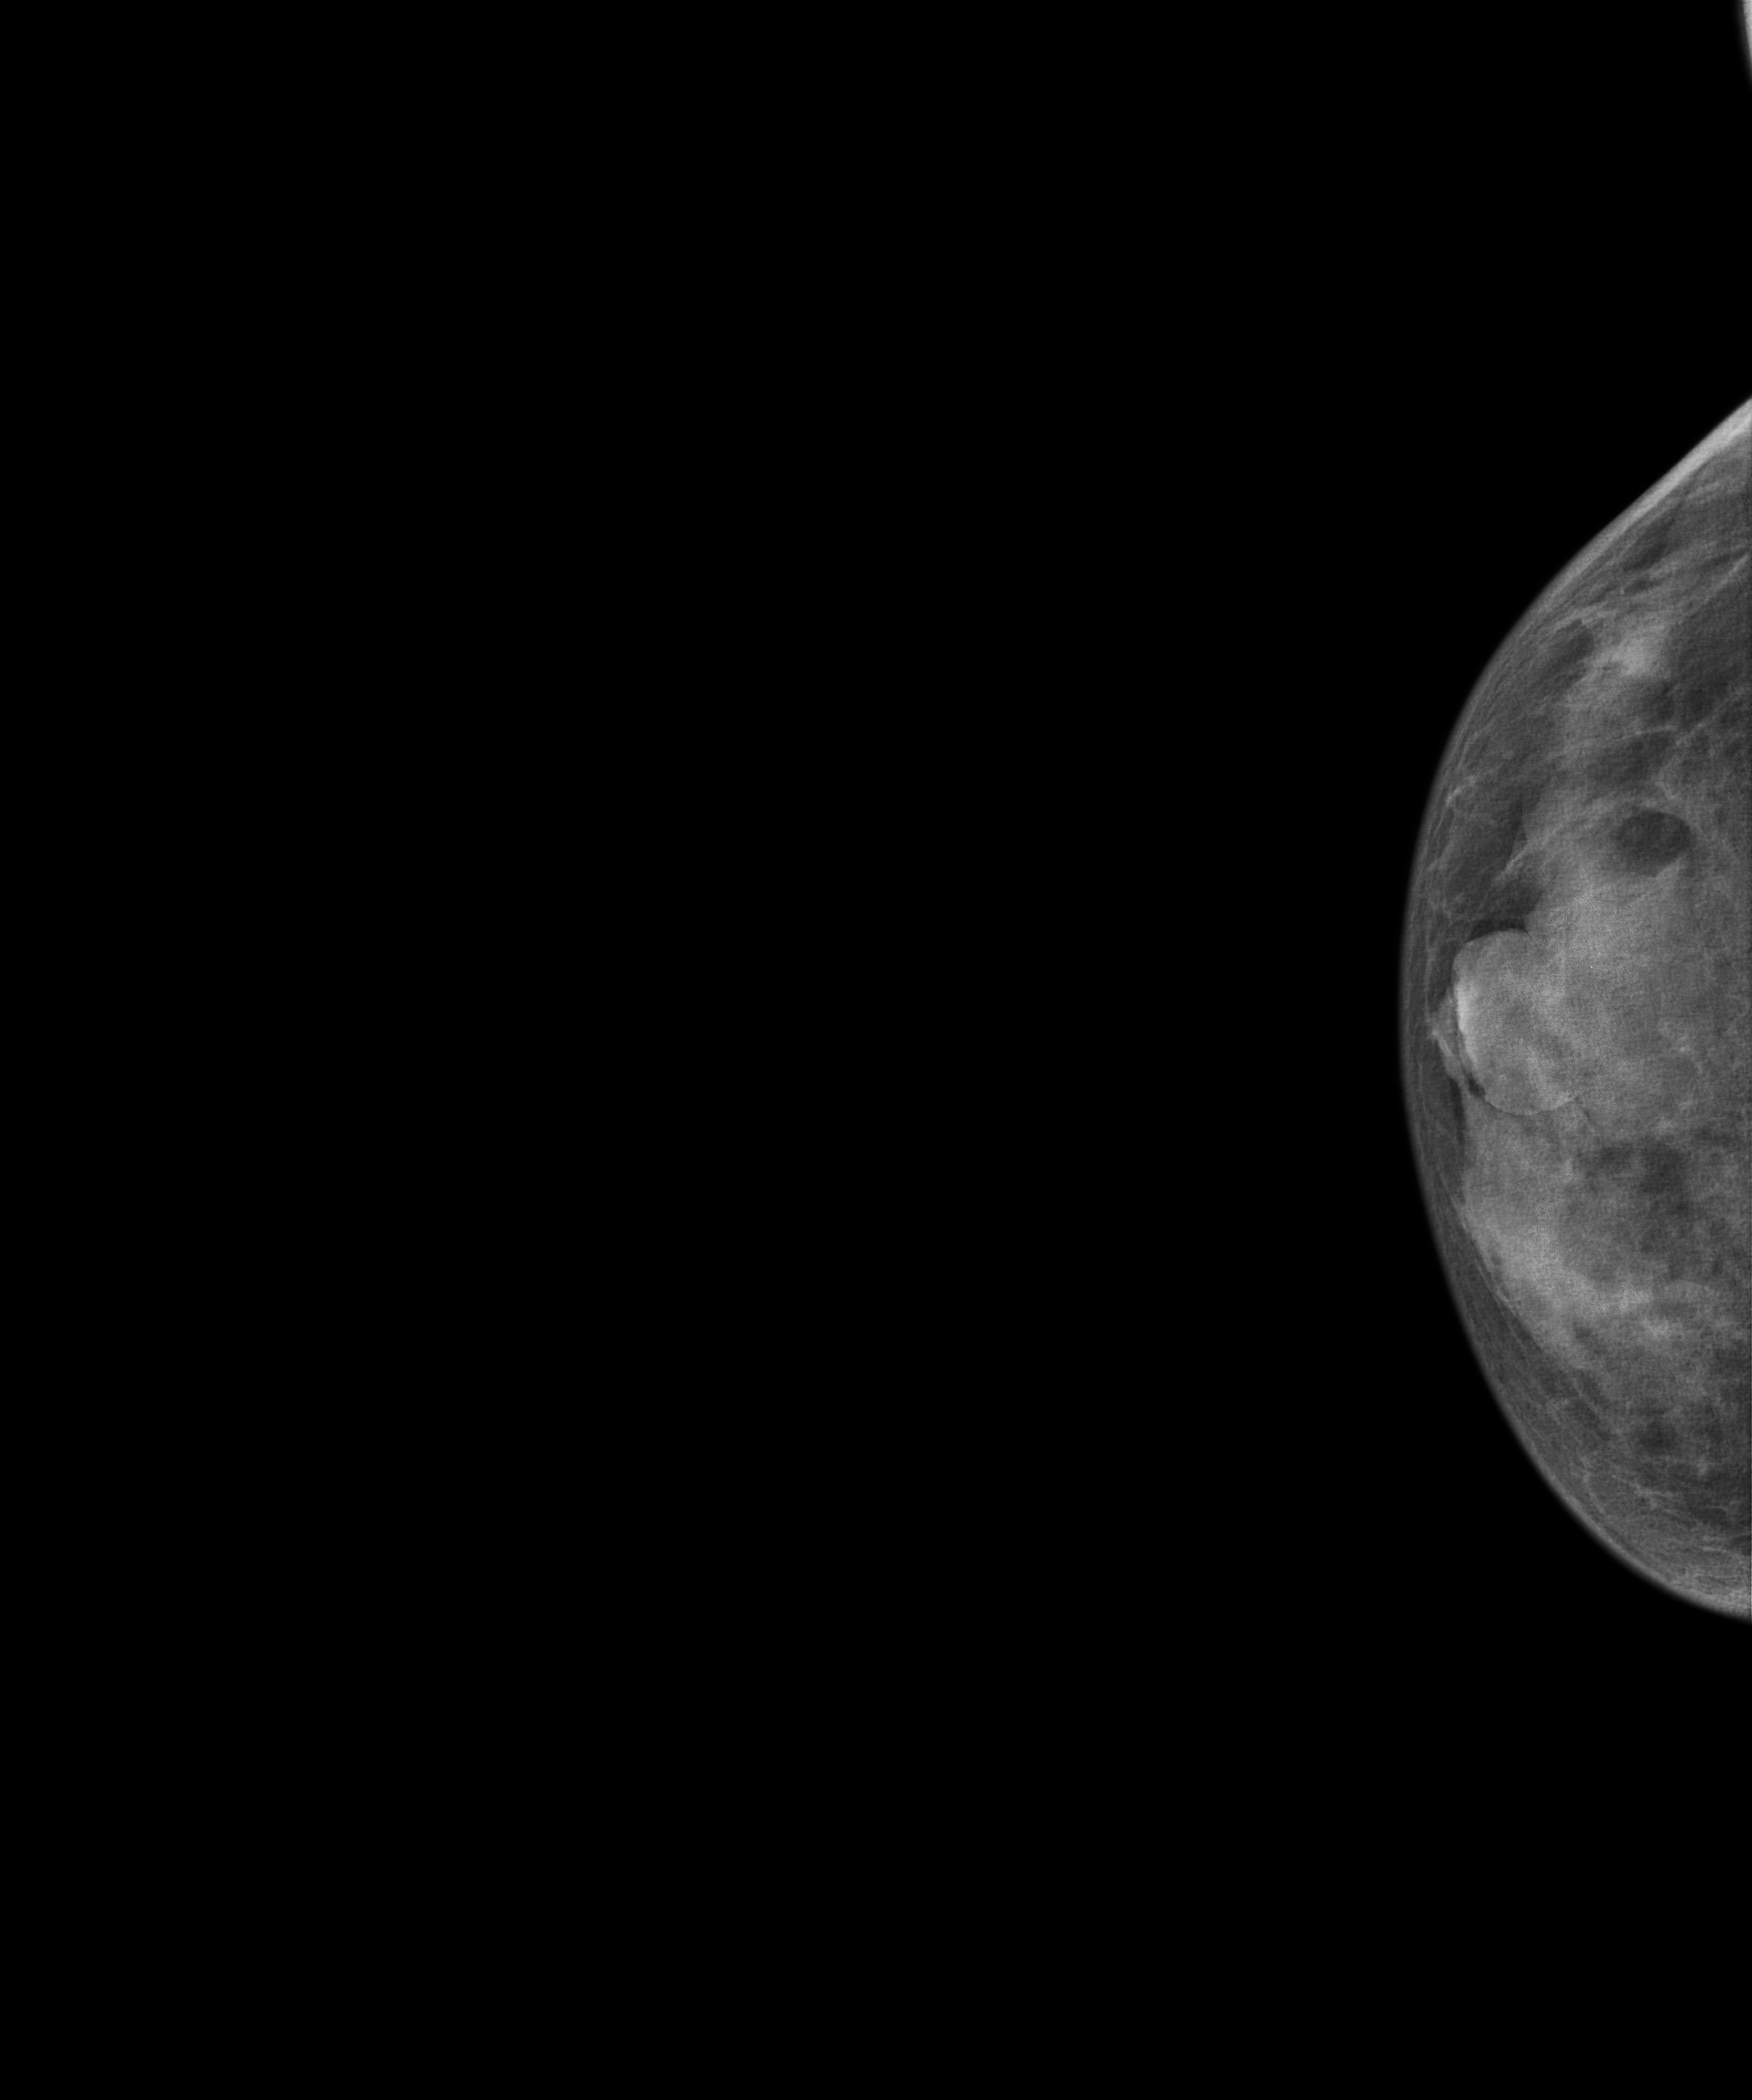
Mammogram — right cranio-caudal. Patient age 58.
This breast has a mass, biopsy-confirmed benign.